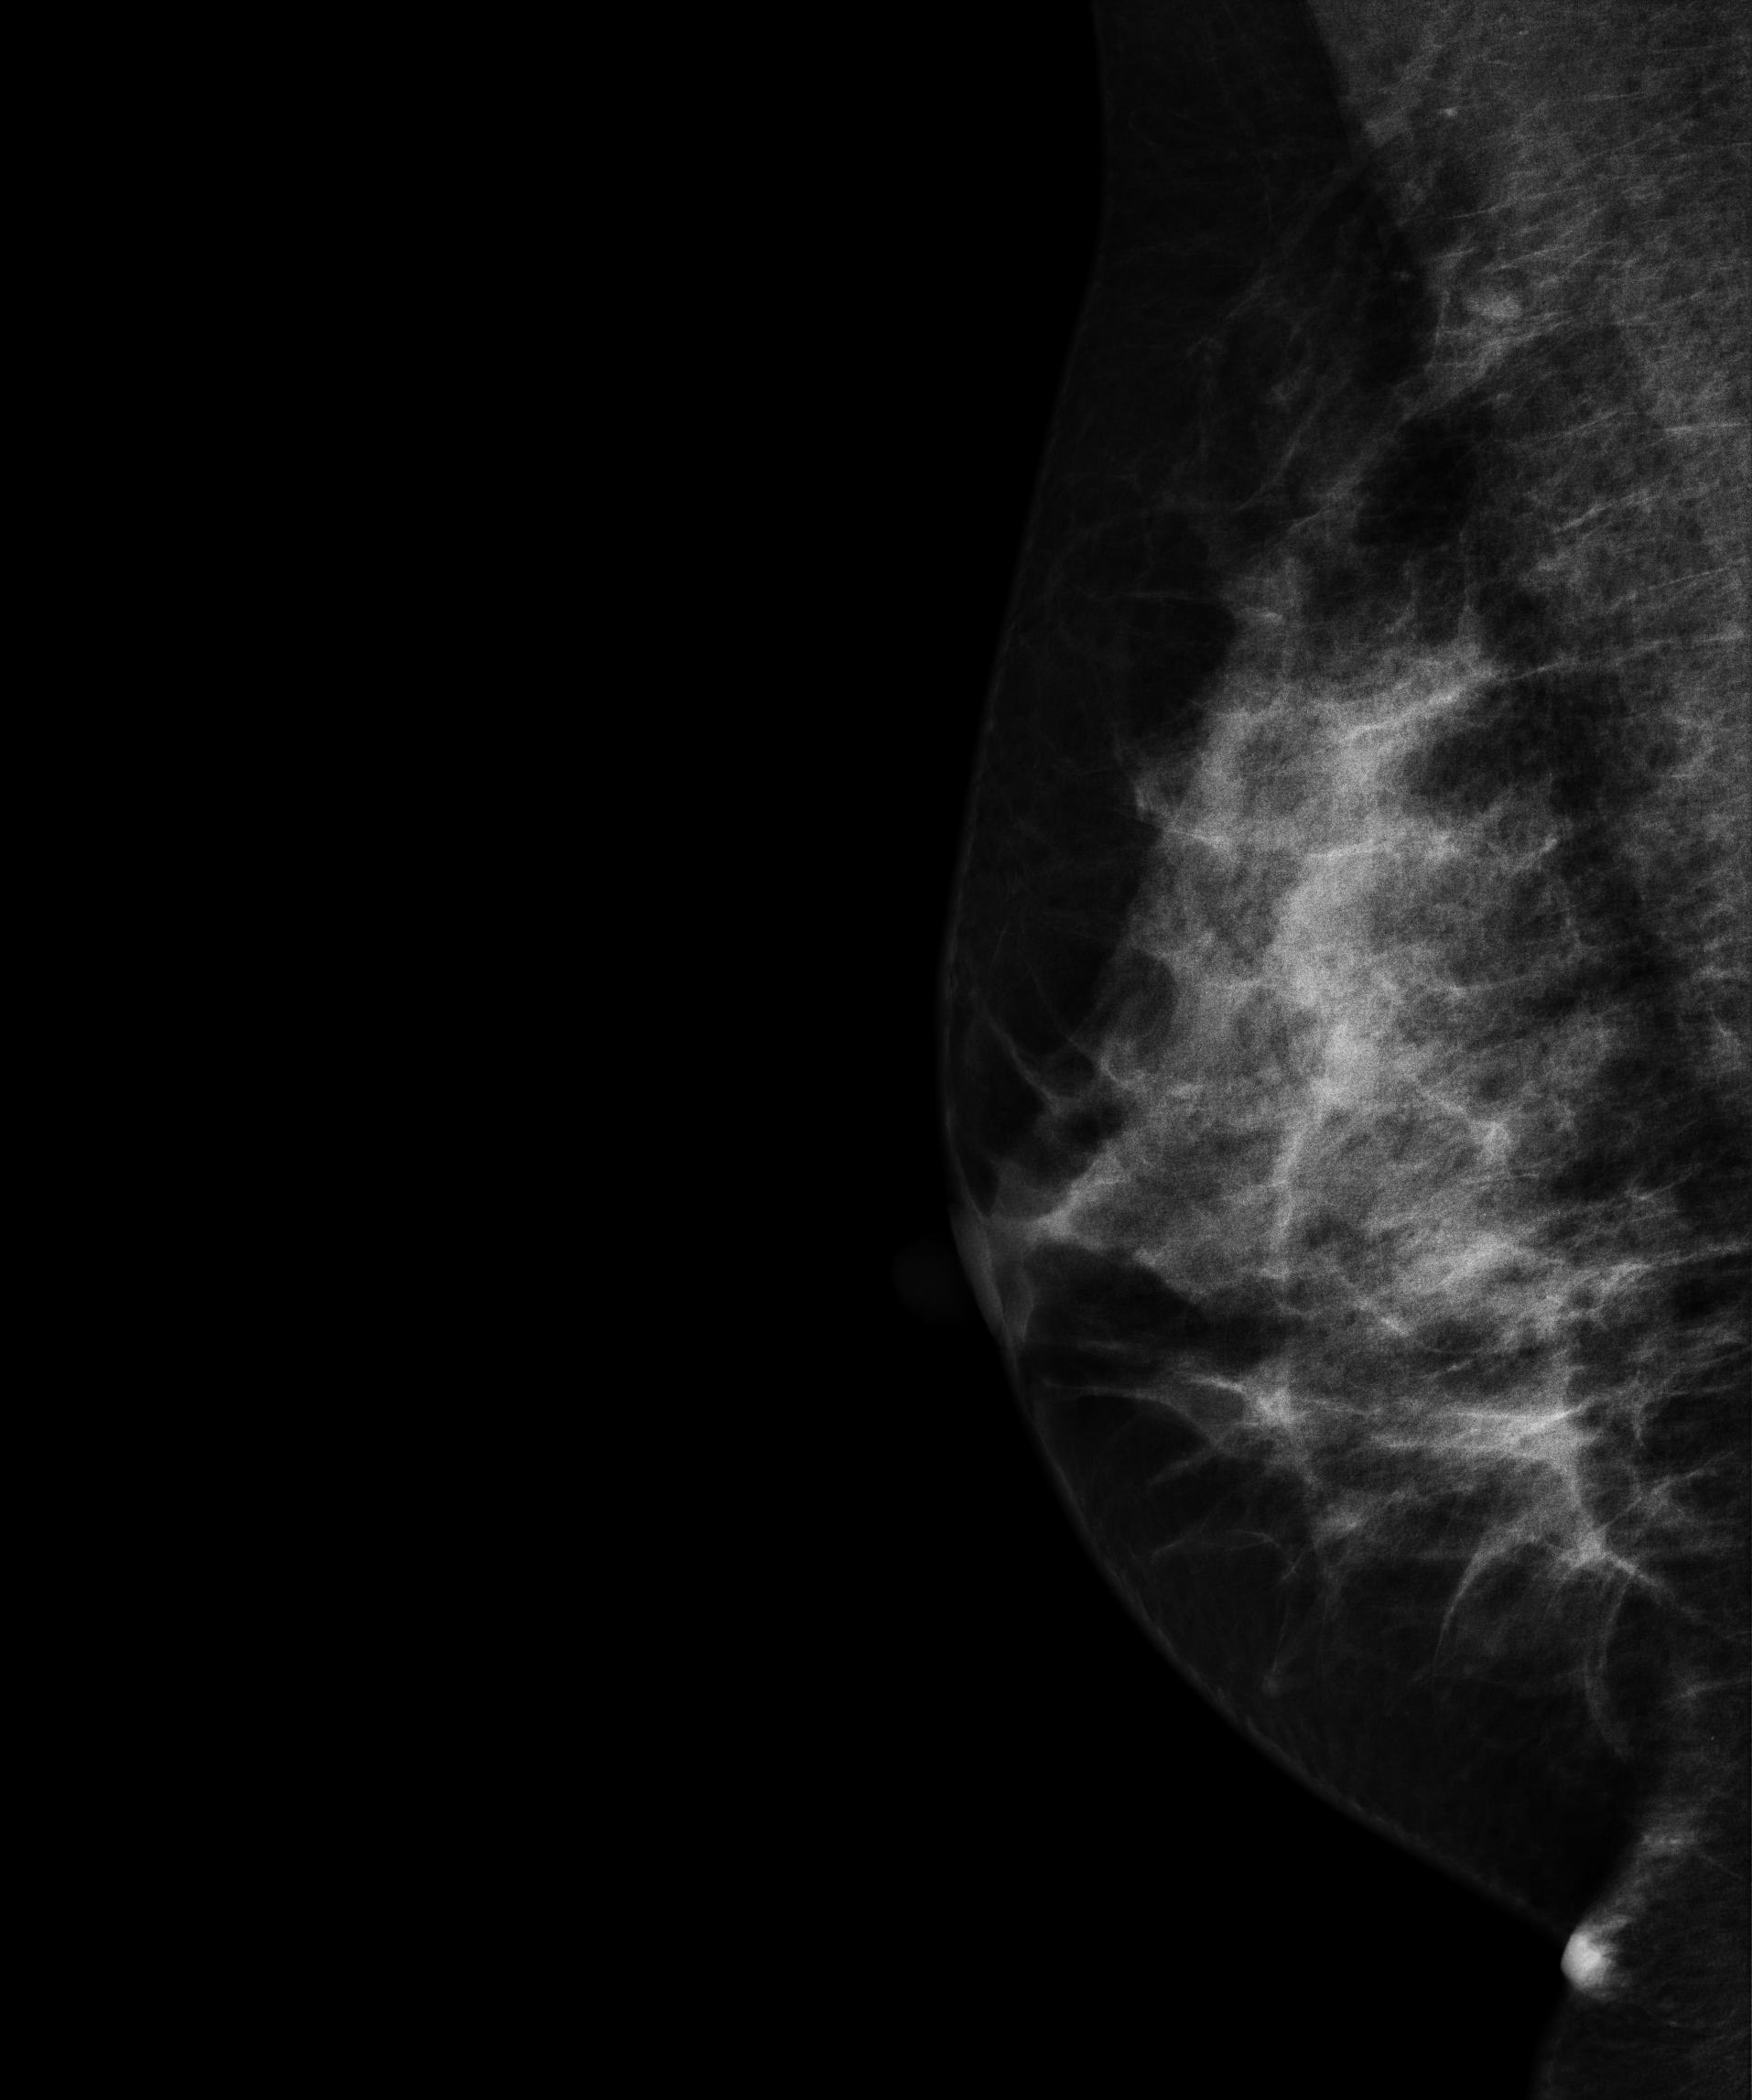
Mammogram — right medio-lateral oblique. 35-year-old patient.
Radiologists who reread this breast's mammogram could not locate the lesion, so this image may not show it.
This breast has a mass, biopsy-confirmed benign.